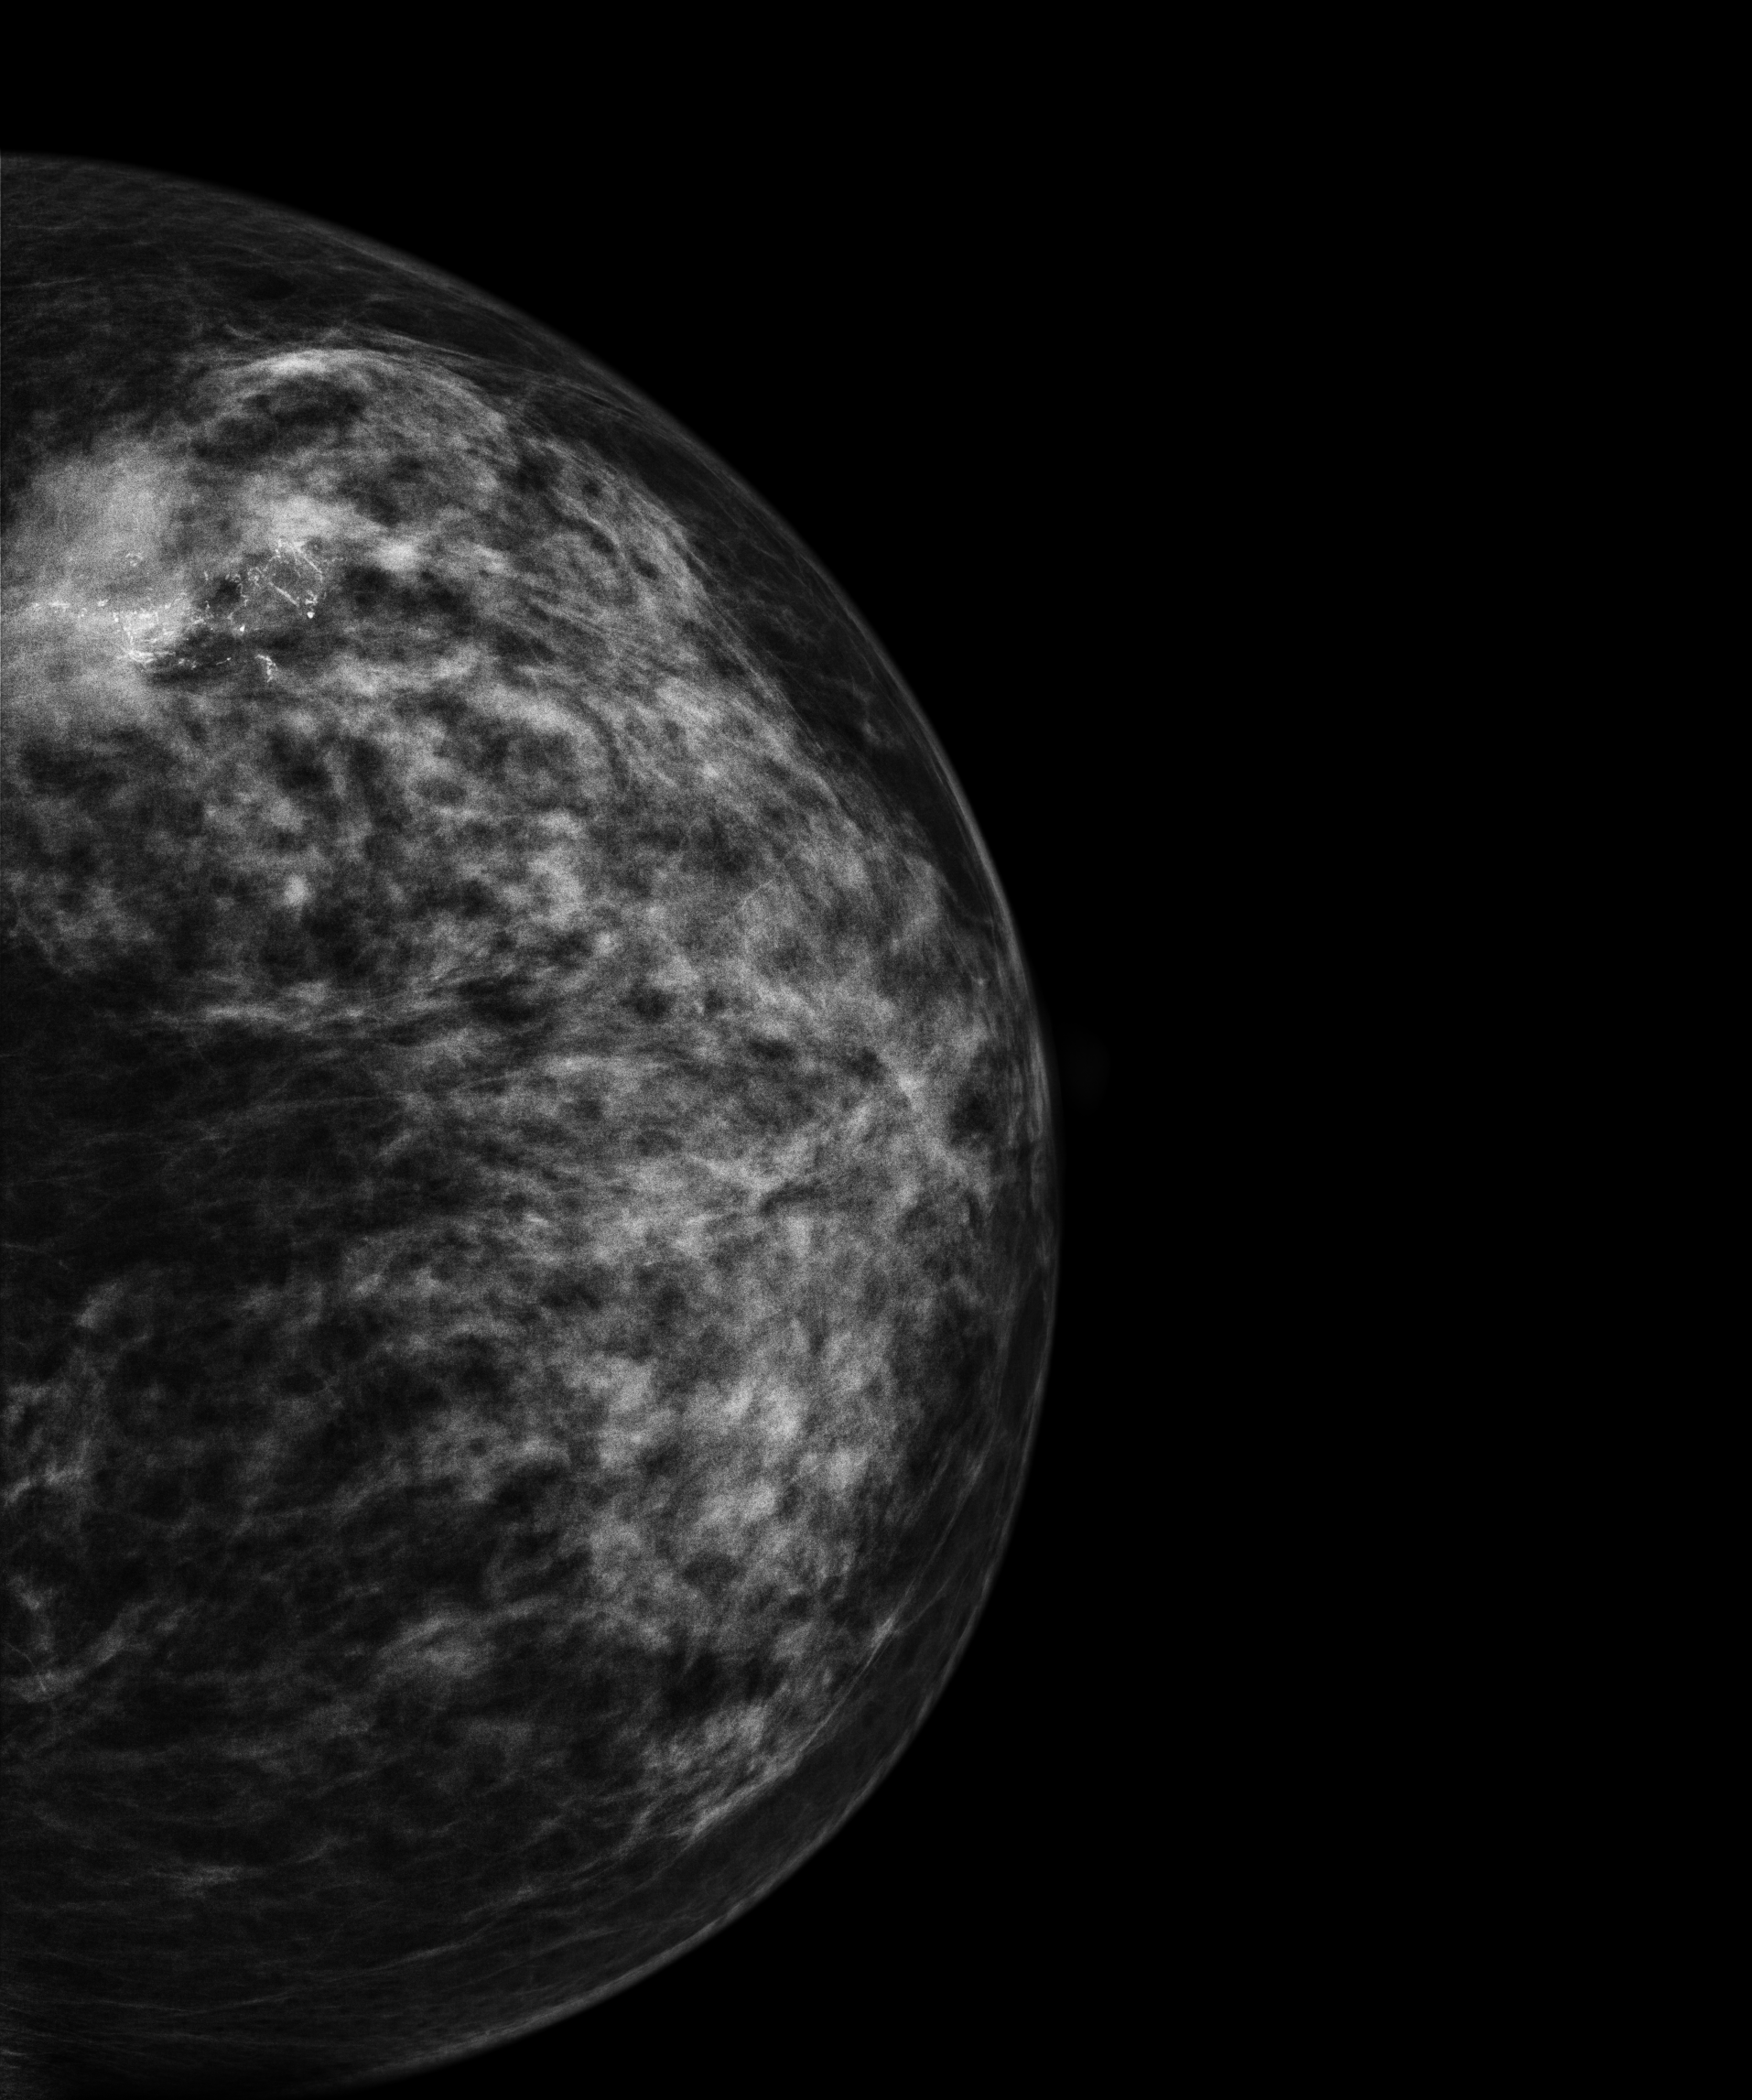
CC mammogram of the left breast. Patient age 42.
This breast has a mass and calcifications, biopsy-proven malignant. Molecular subtype: luminal A.